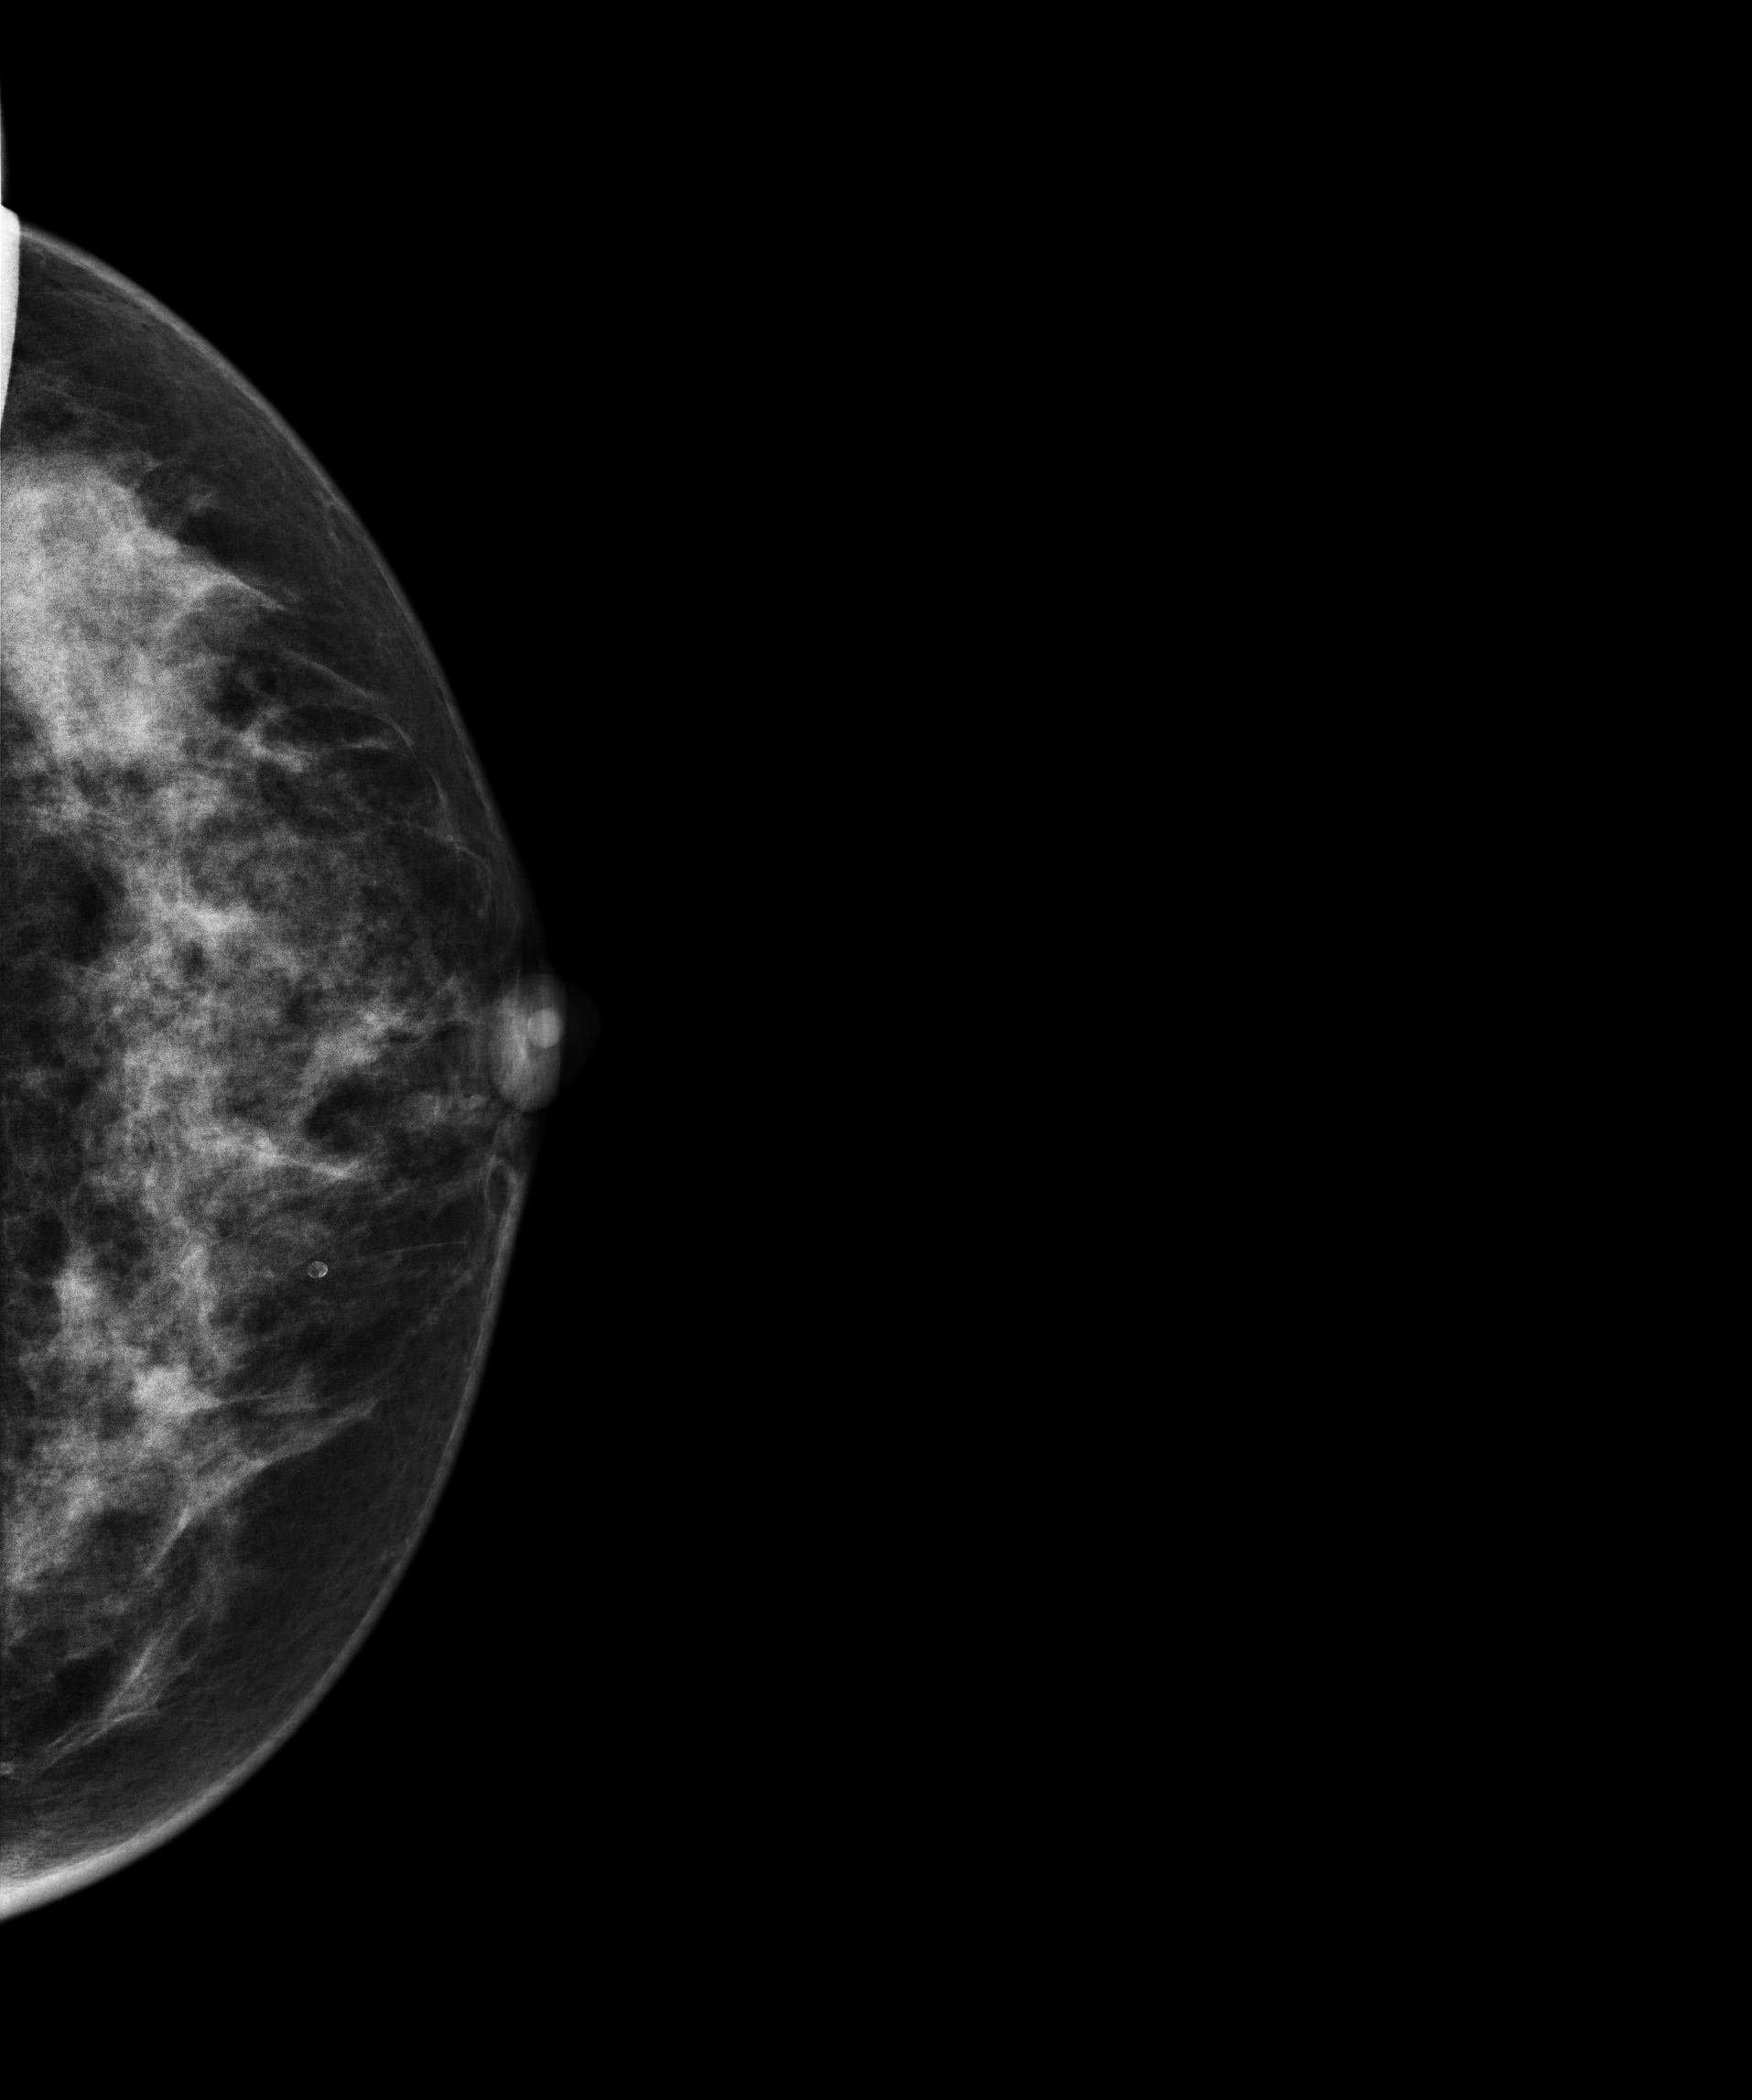
Mammogram — left CC. 40 y/o patient.
This breast has a mass, biopsy-confirmed malignant.